Mammogram, right breast, cranio-caudal view. Patient age 34.
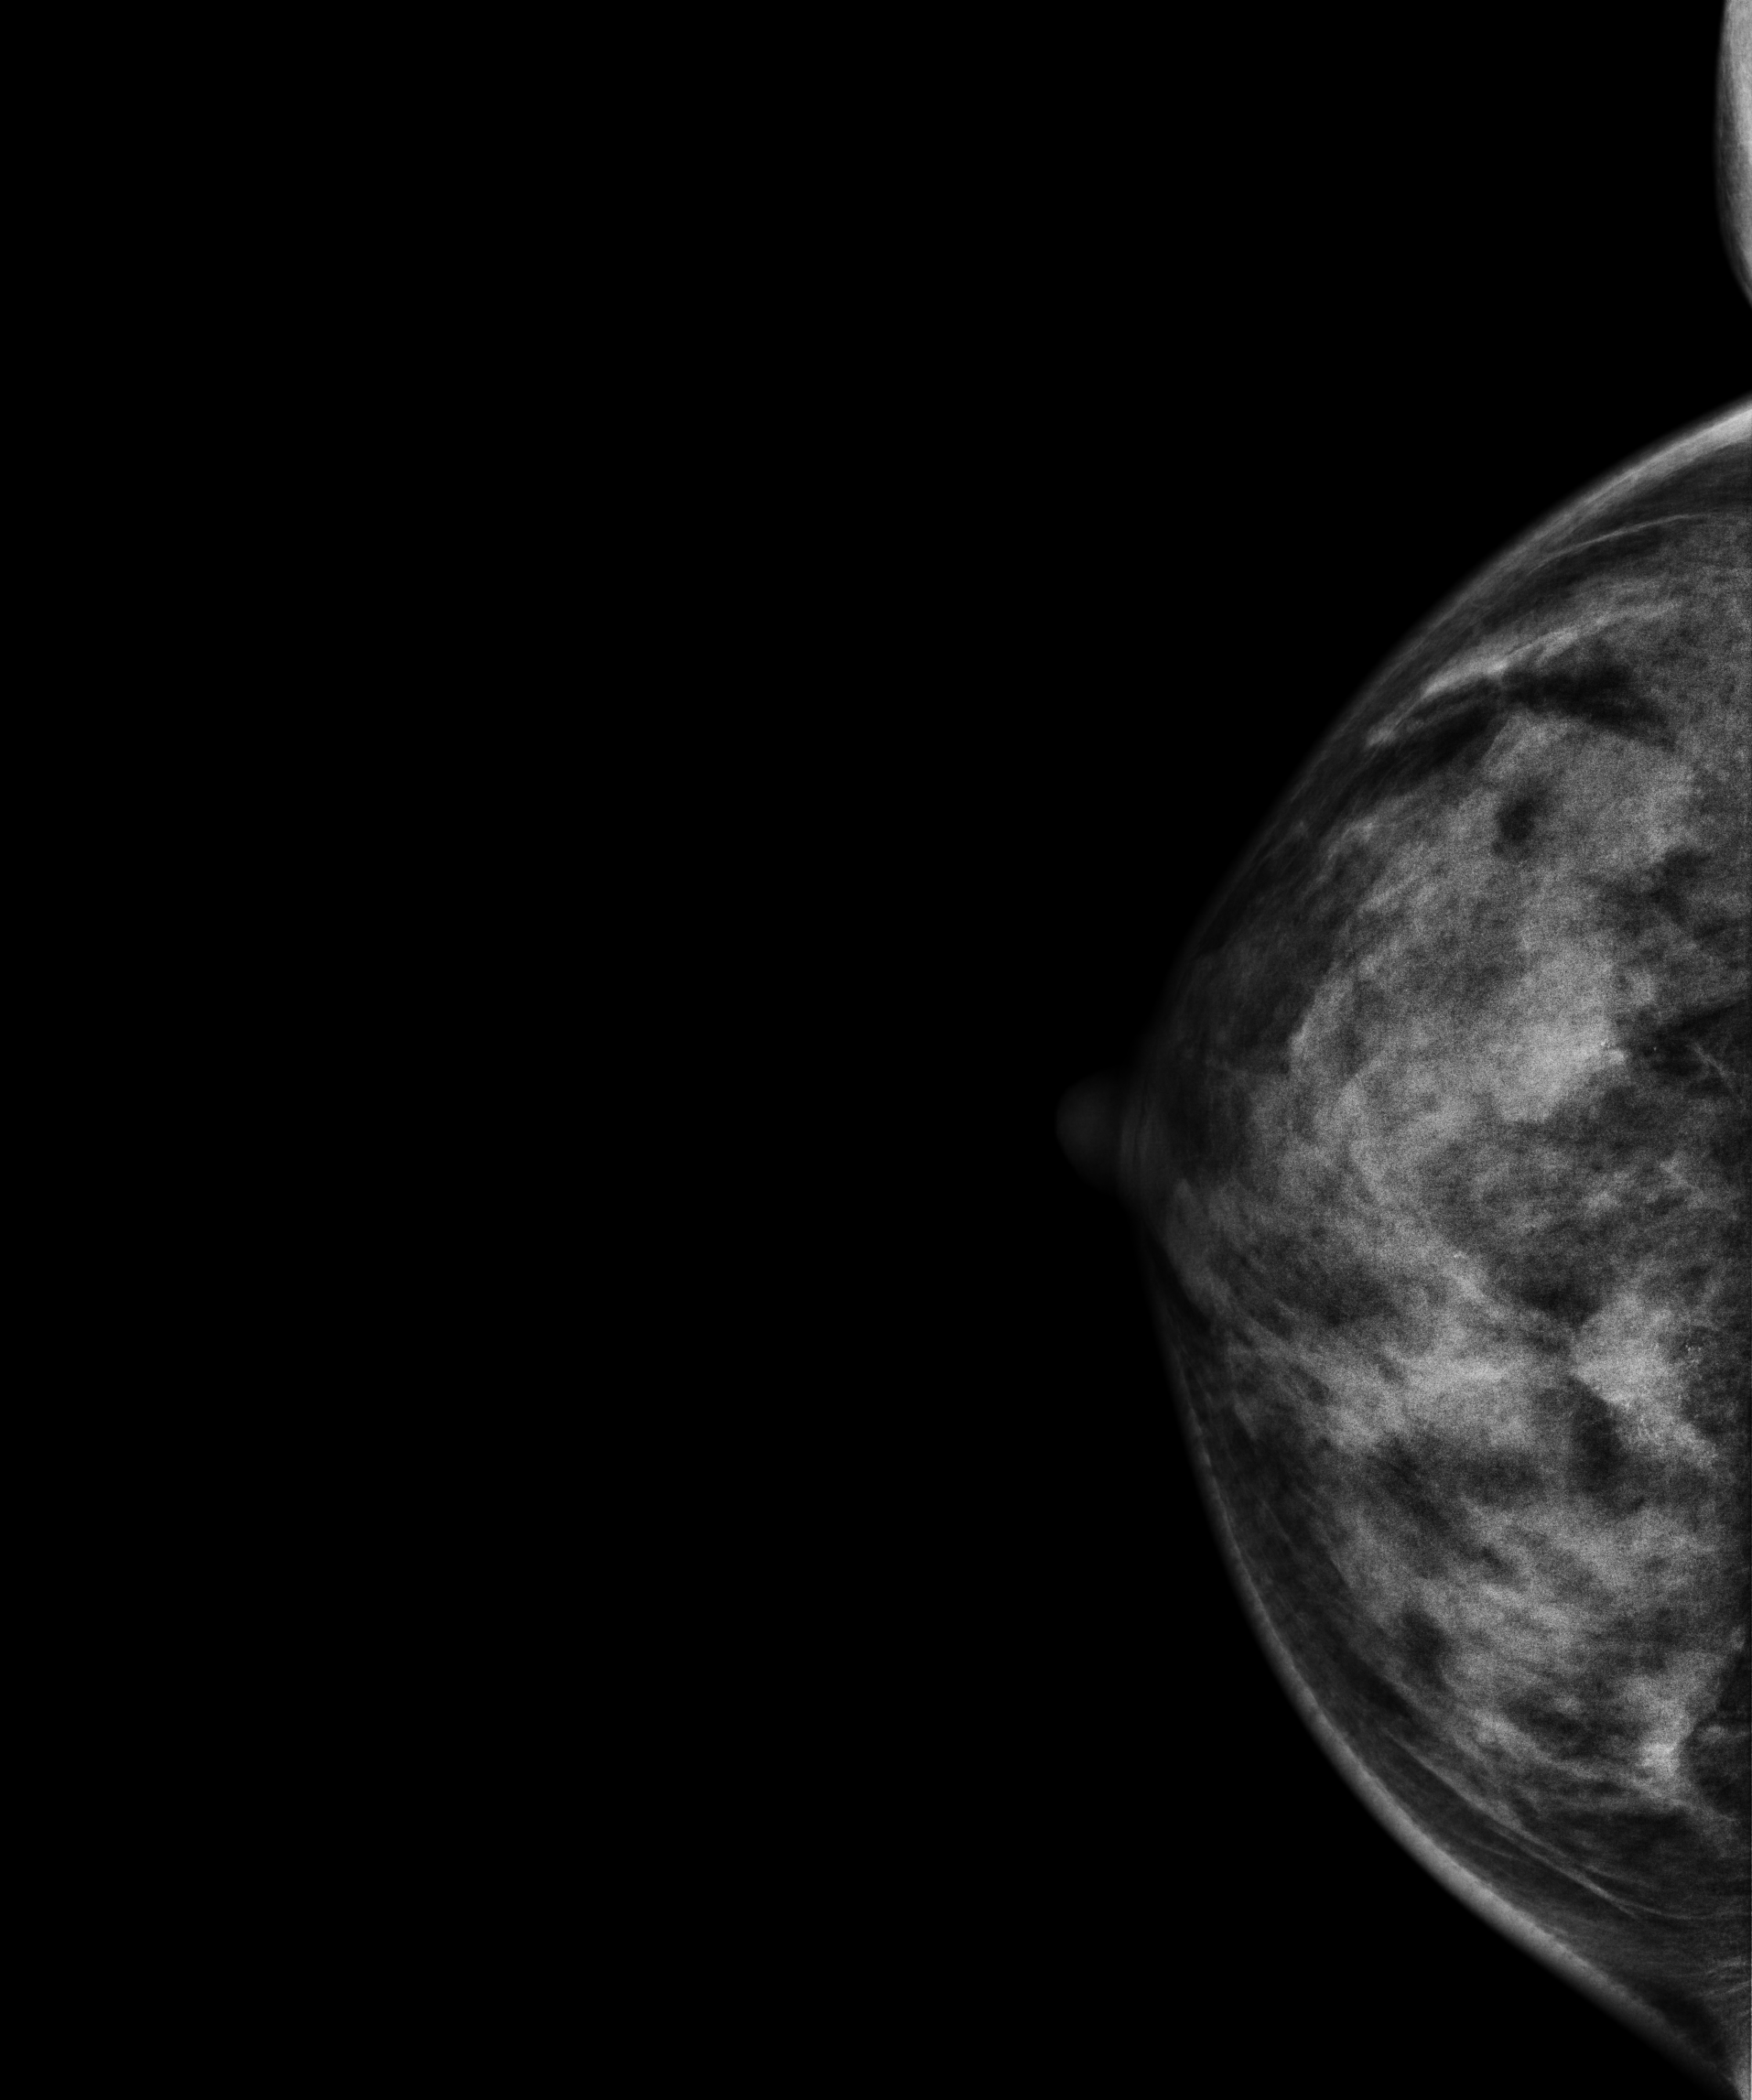
This breast has a mass and calcifications, pathology-confirmed malignant. Molecular subtype: luminal B.